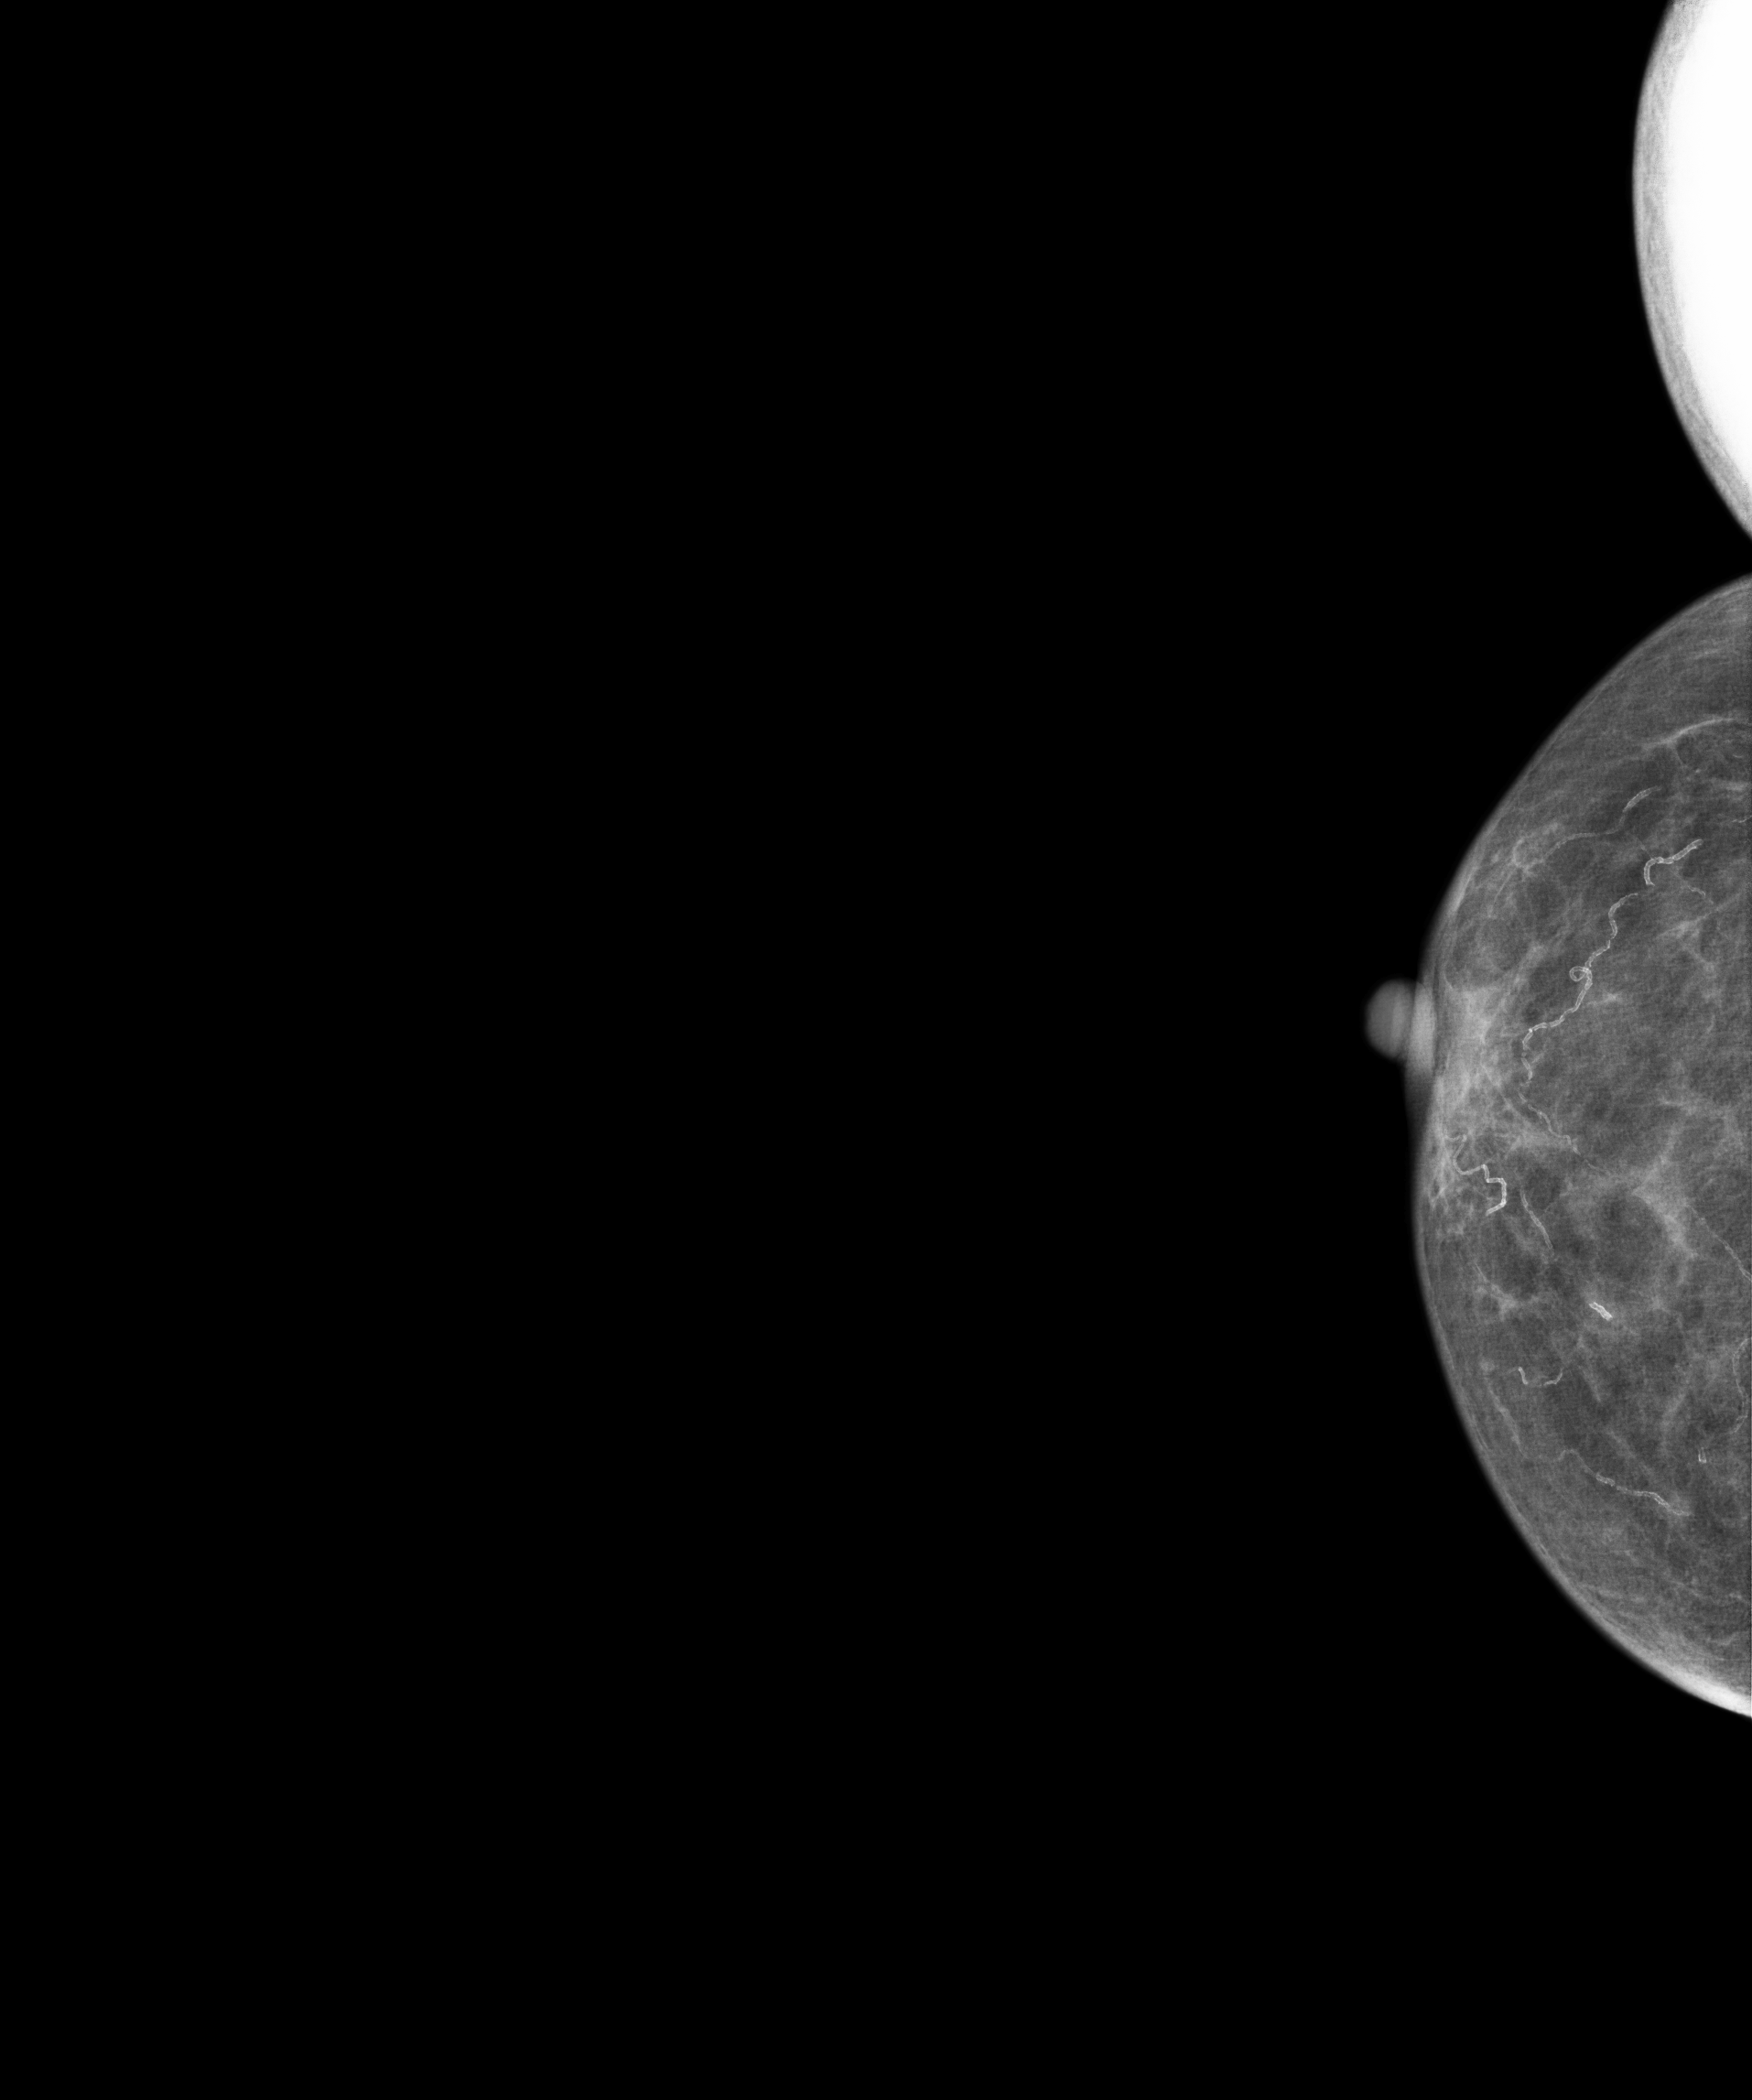
Mammogram — right cranio-caudal. 85 y/o patient.
Contralateral breast — no documented abnormality on this side.